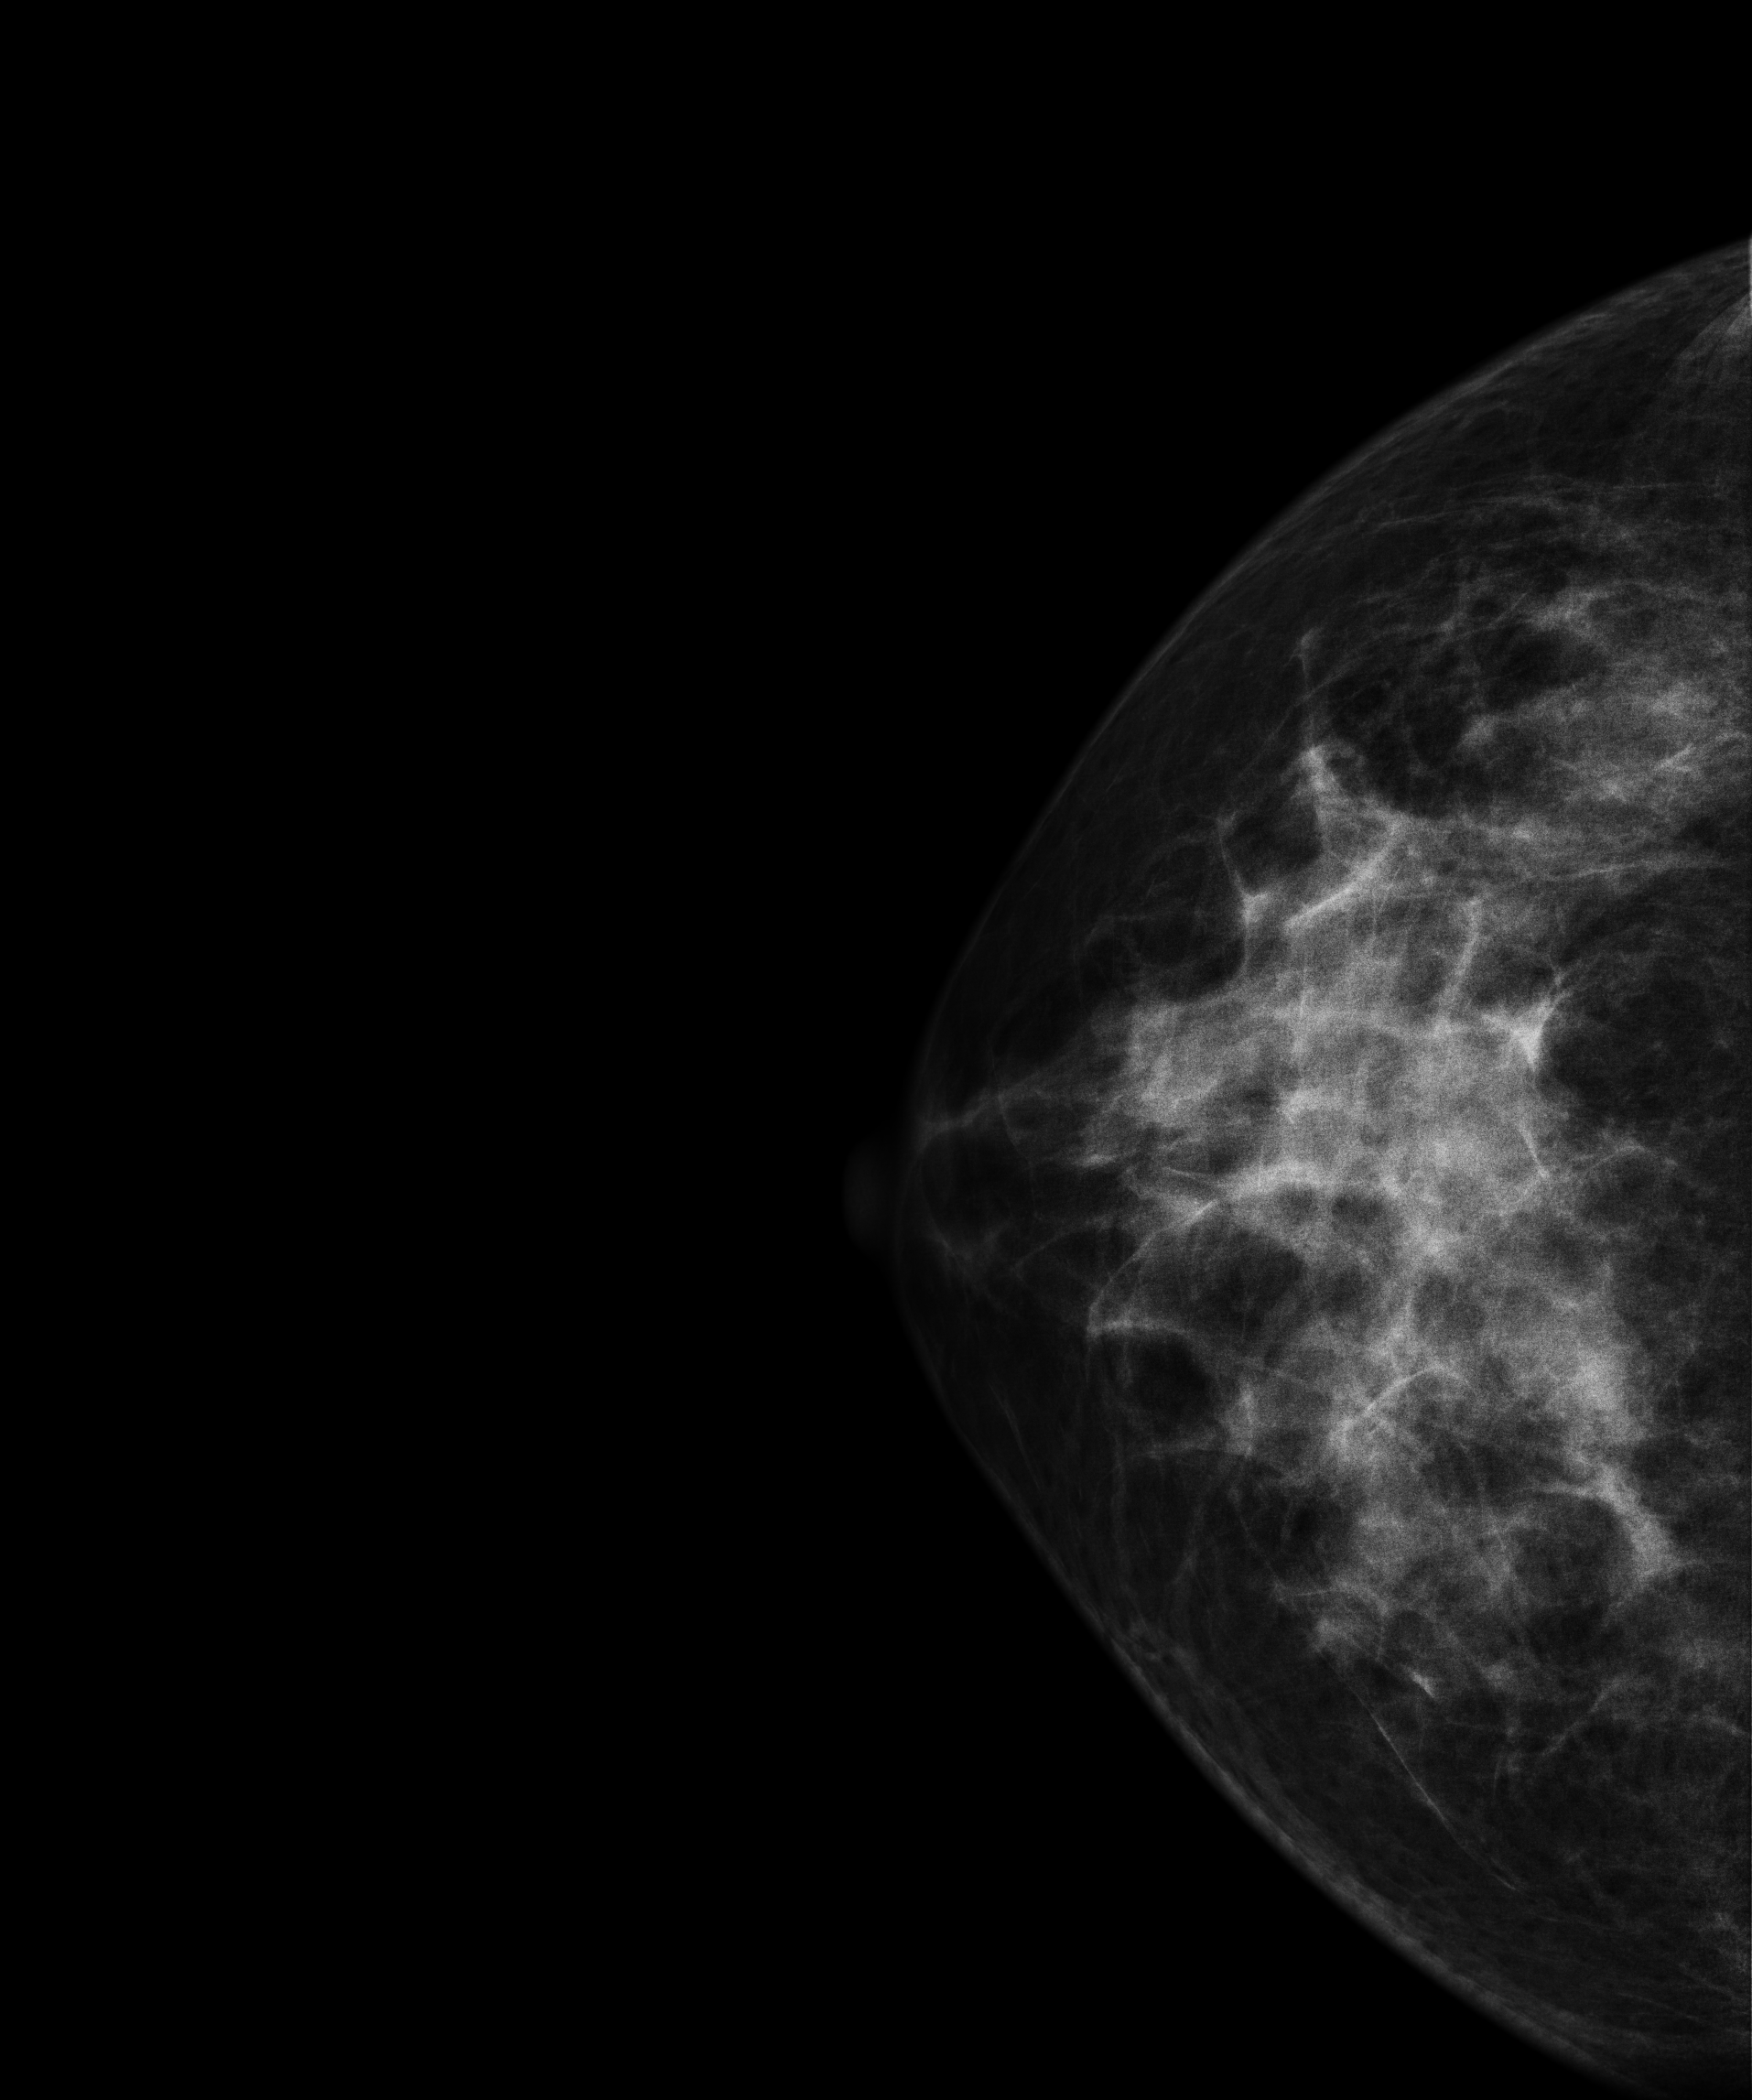
Digital mammography. Right breast, CC projection. Patient age 40.
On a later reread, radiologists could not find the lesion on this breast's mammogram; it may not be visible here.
This breast has a mass, biopsy-confirmed benign.